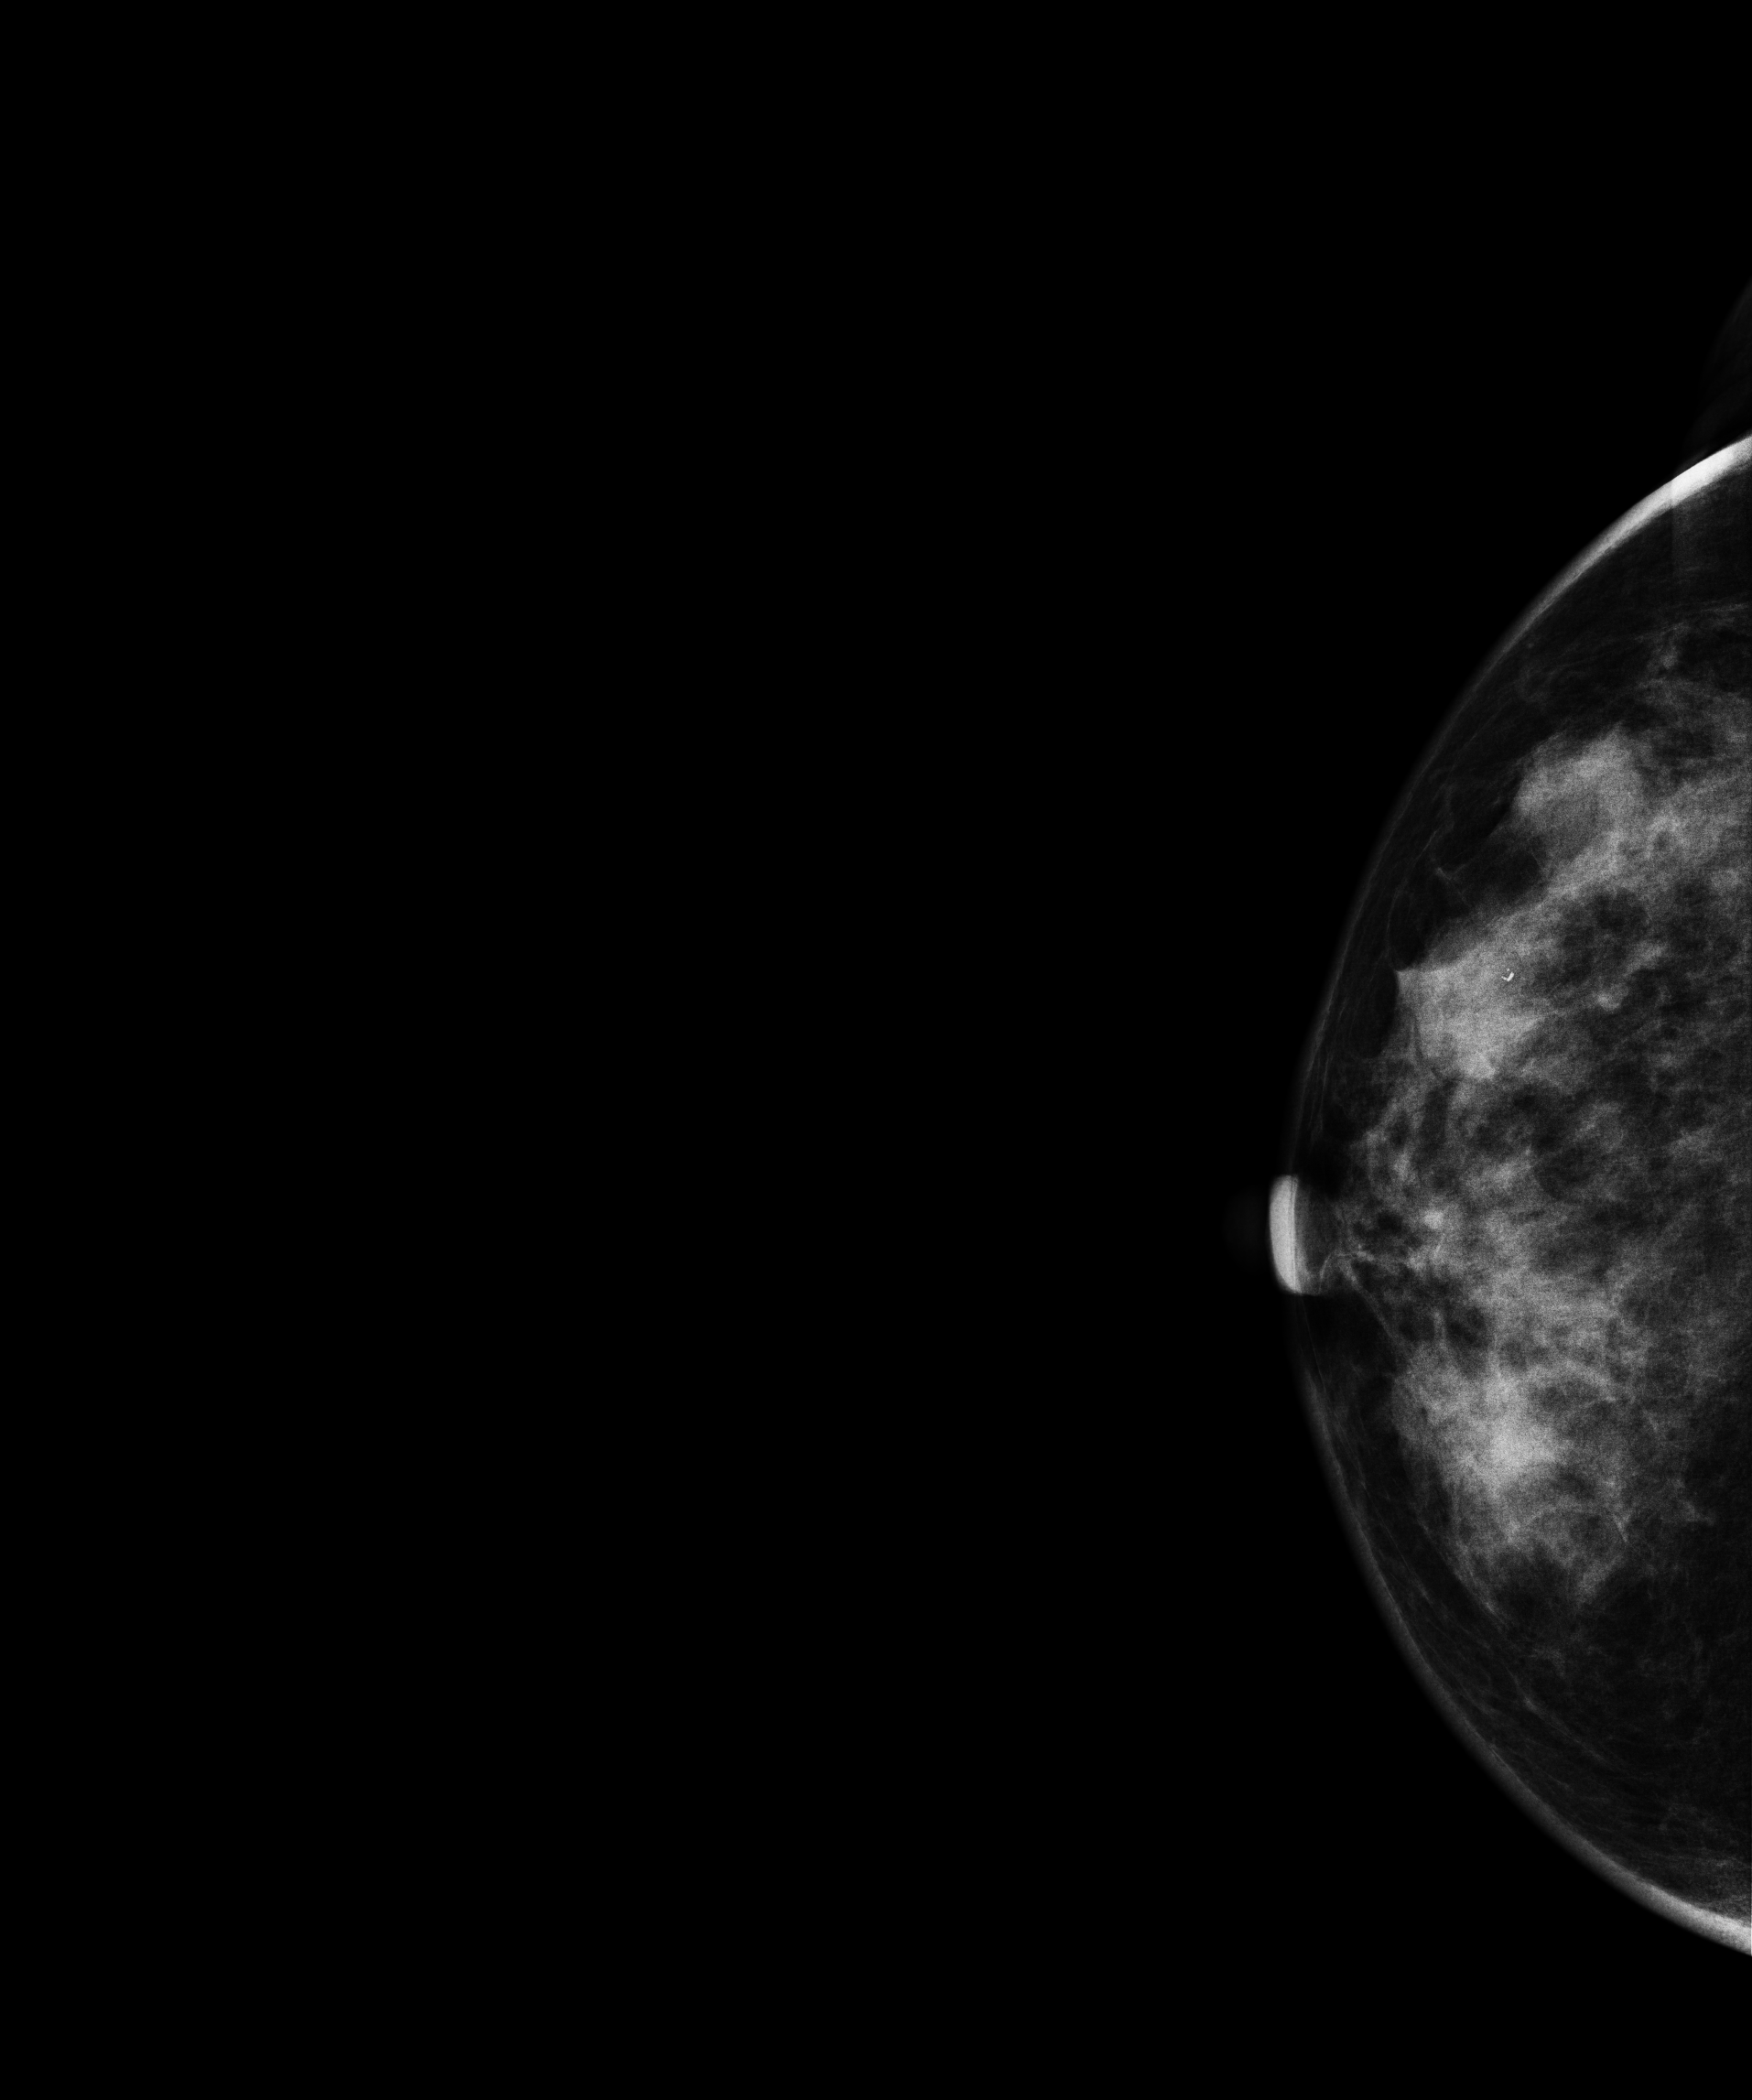
Digital mammography. Right breast, cranio-caudal projection. Patient age 40.
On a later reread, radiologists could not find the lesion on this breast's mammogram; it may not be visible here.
This breast has a mass and calcifications, biopsy-proven benign.